Mammogram — right CC. 42-year-old patient.
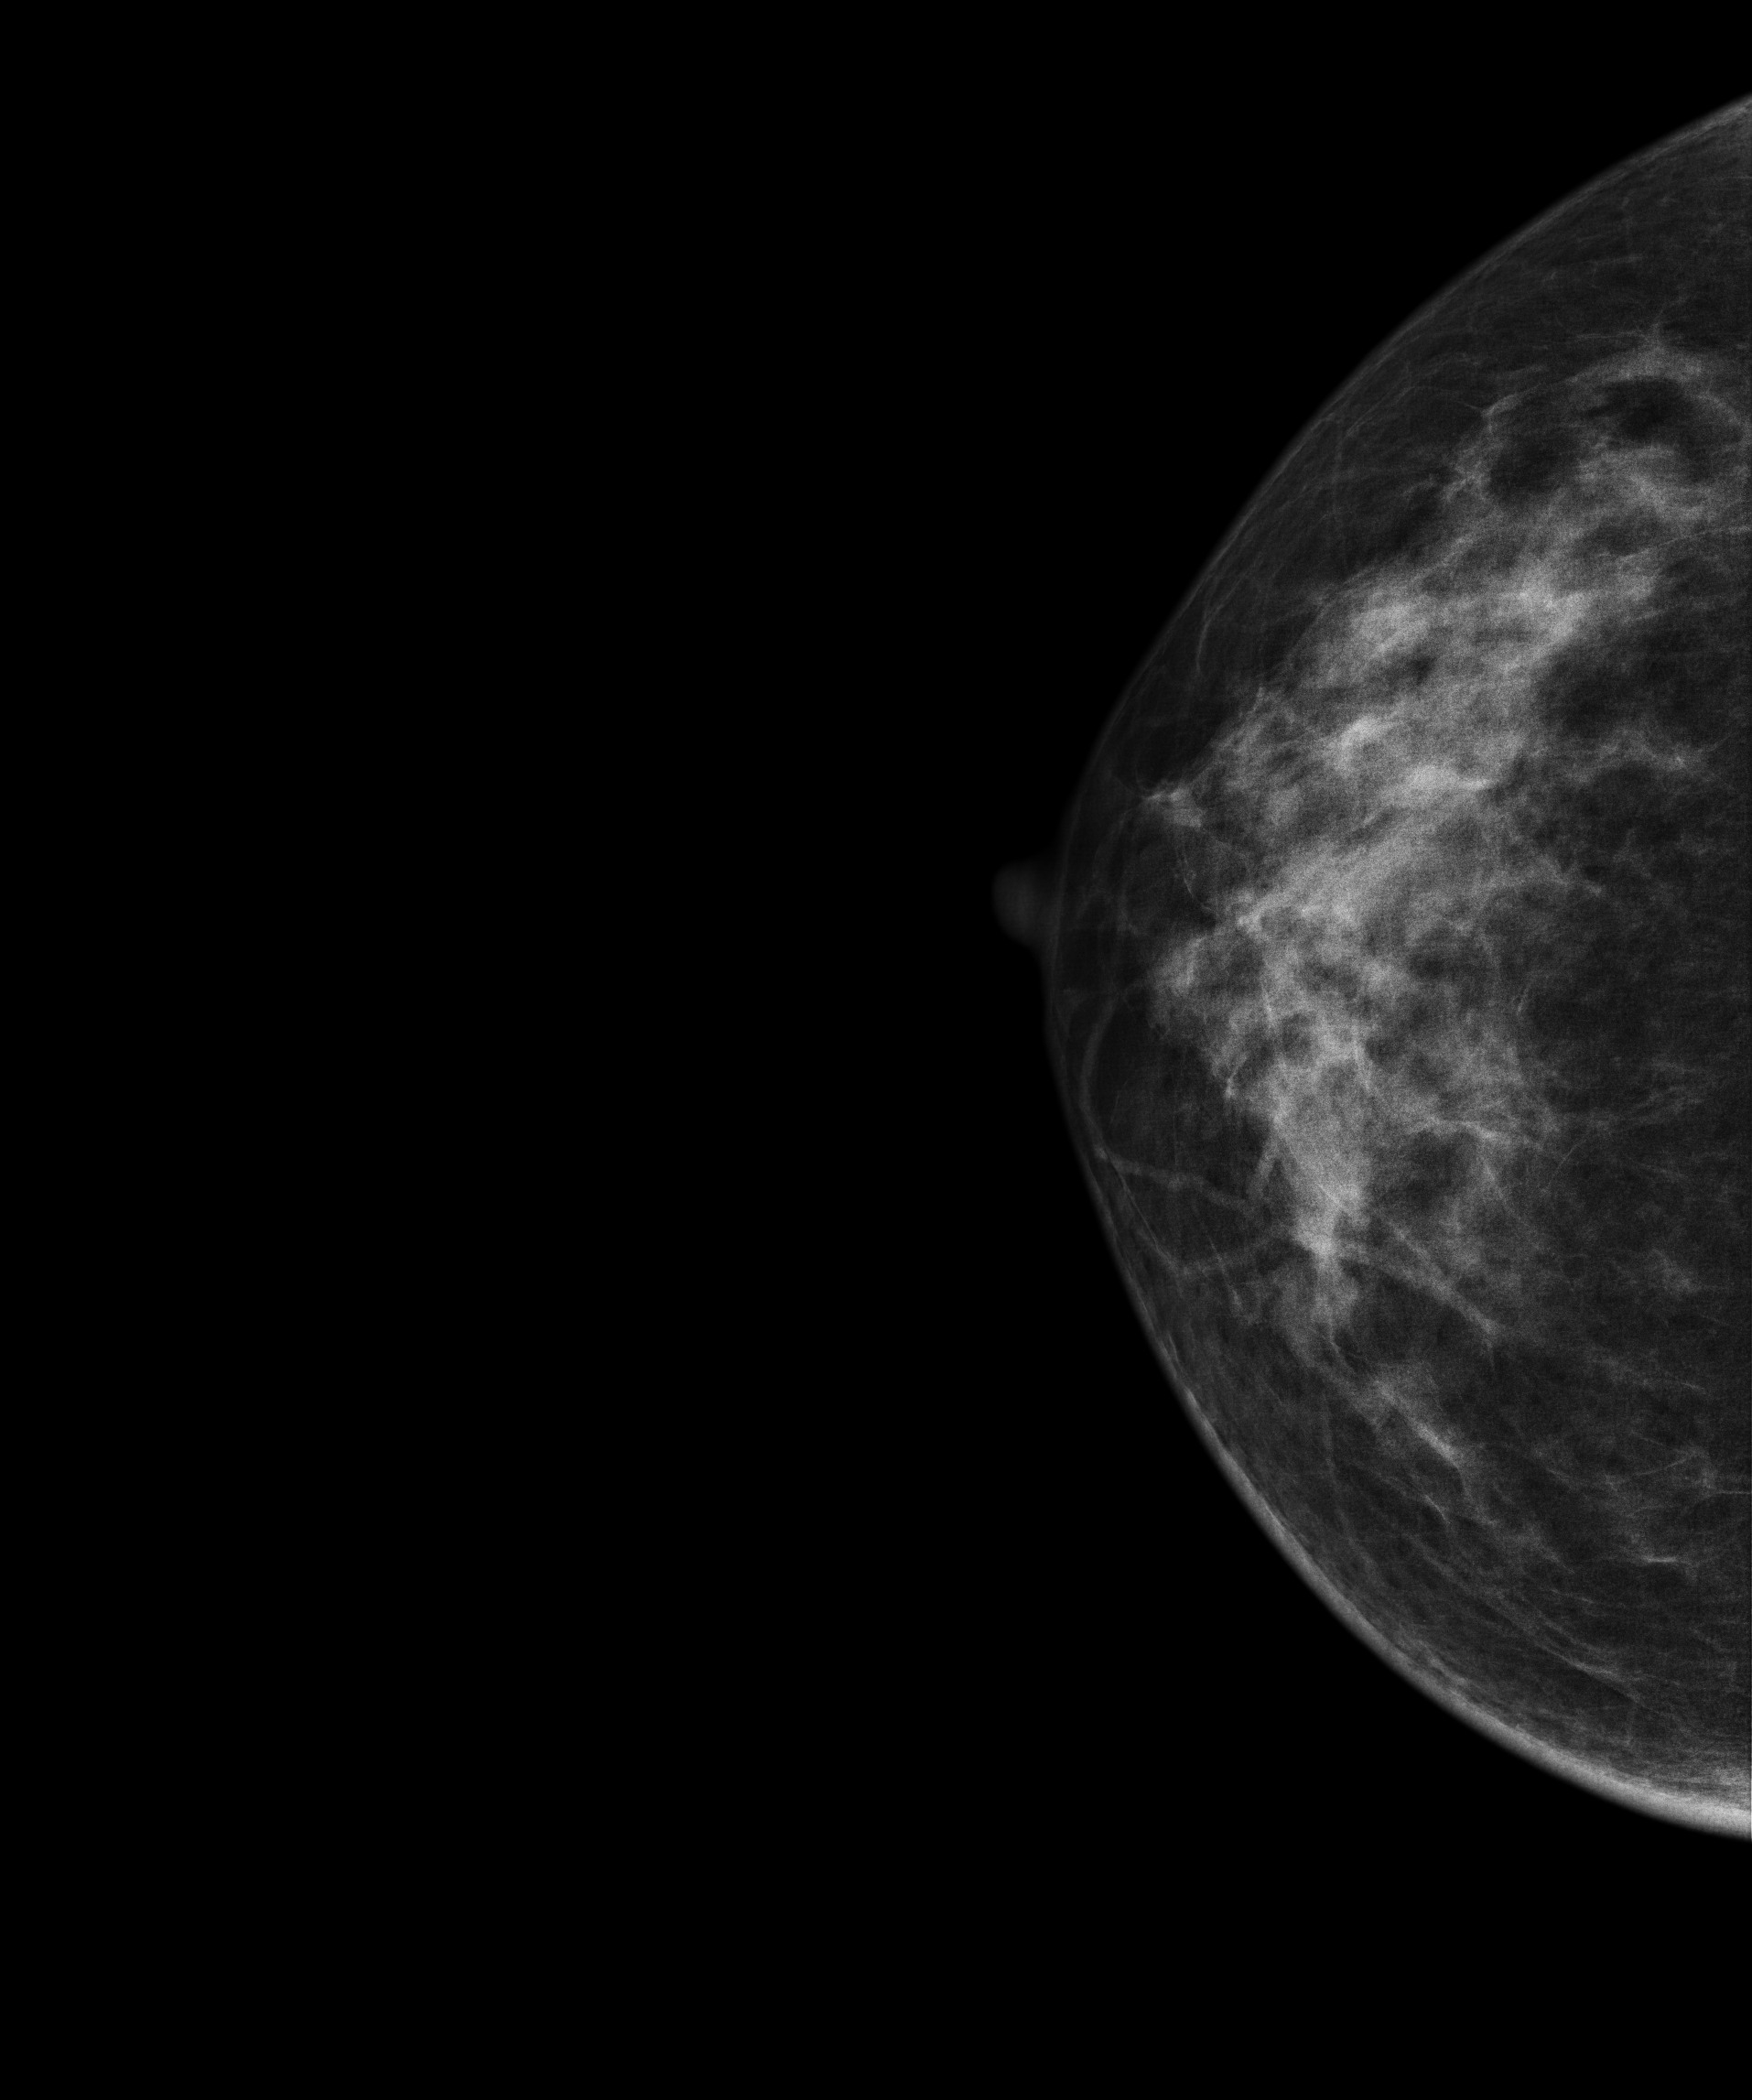
Contralateral breast — no documented abnormality on this side.